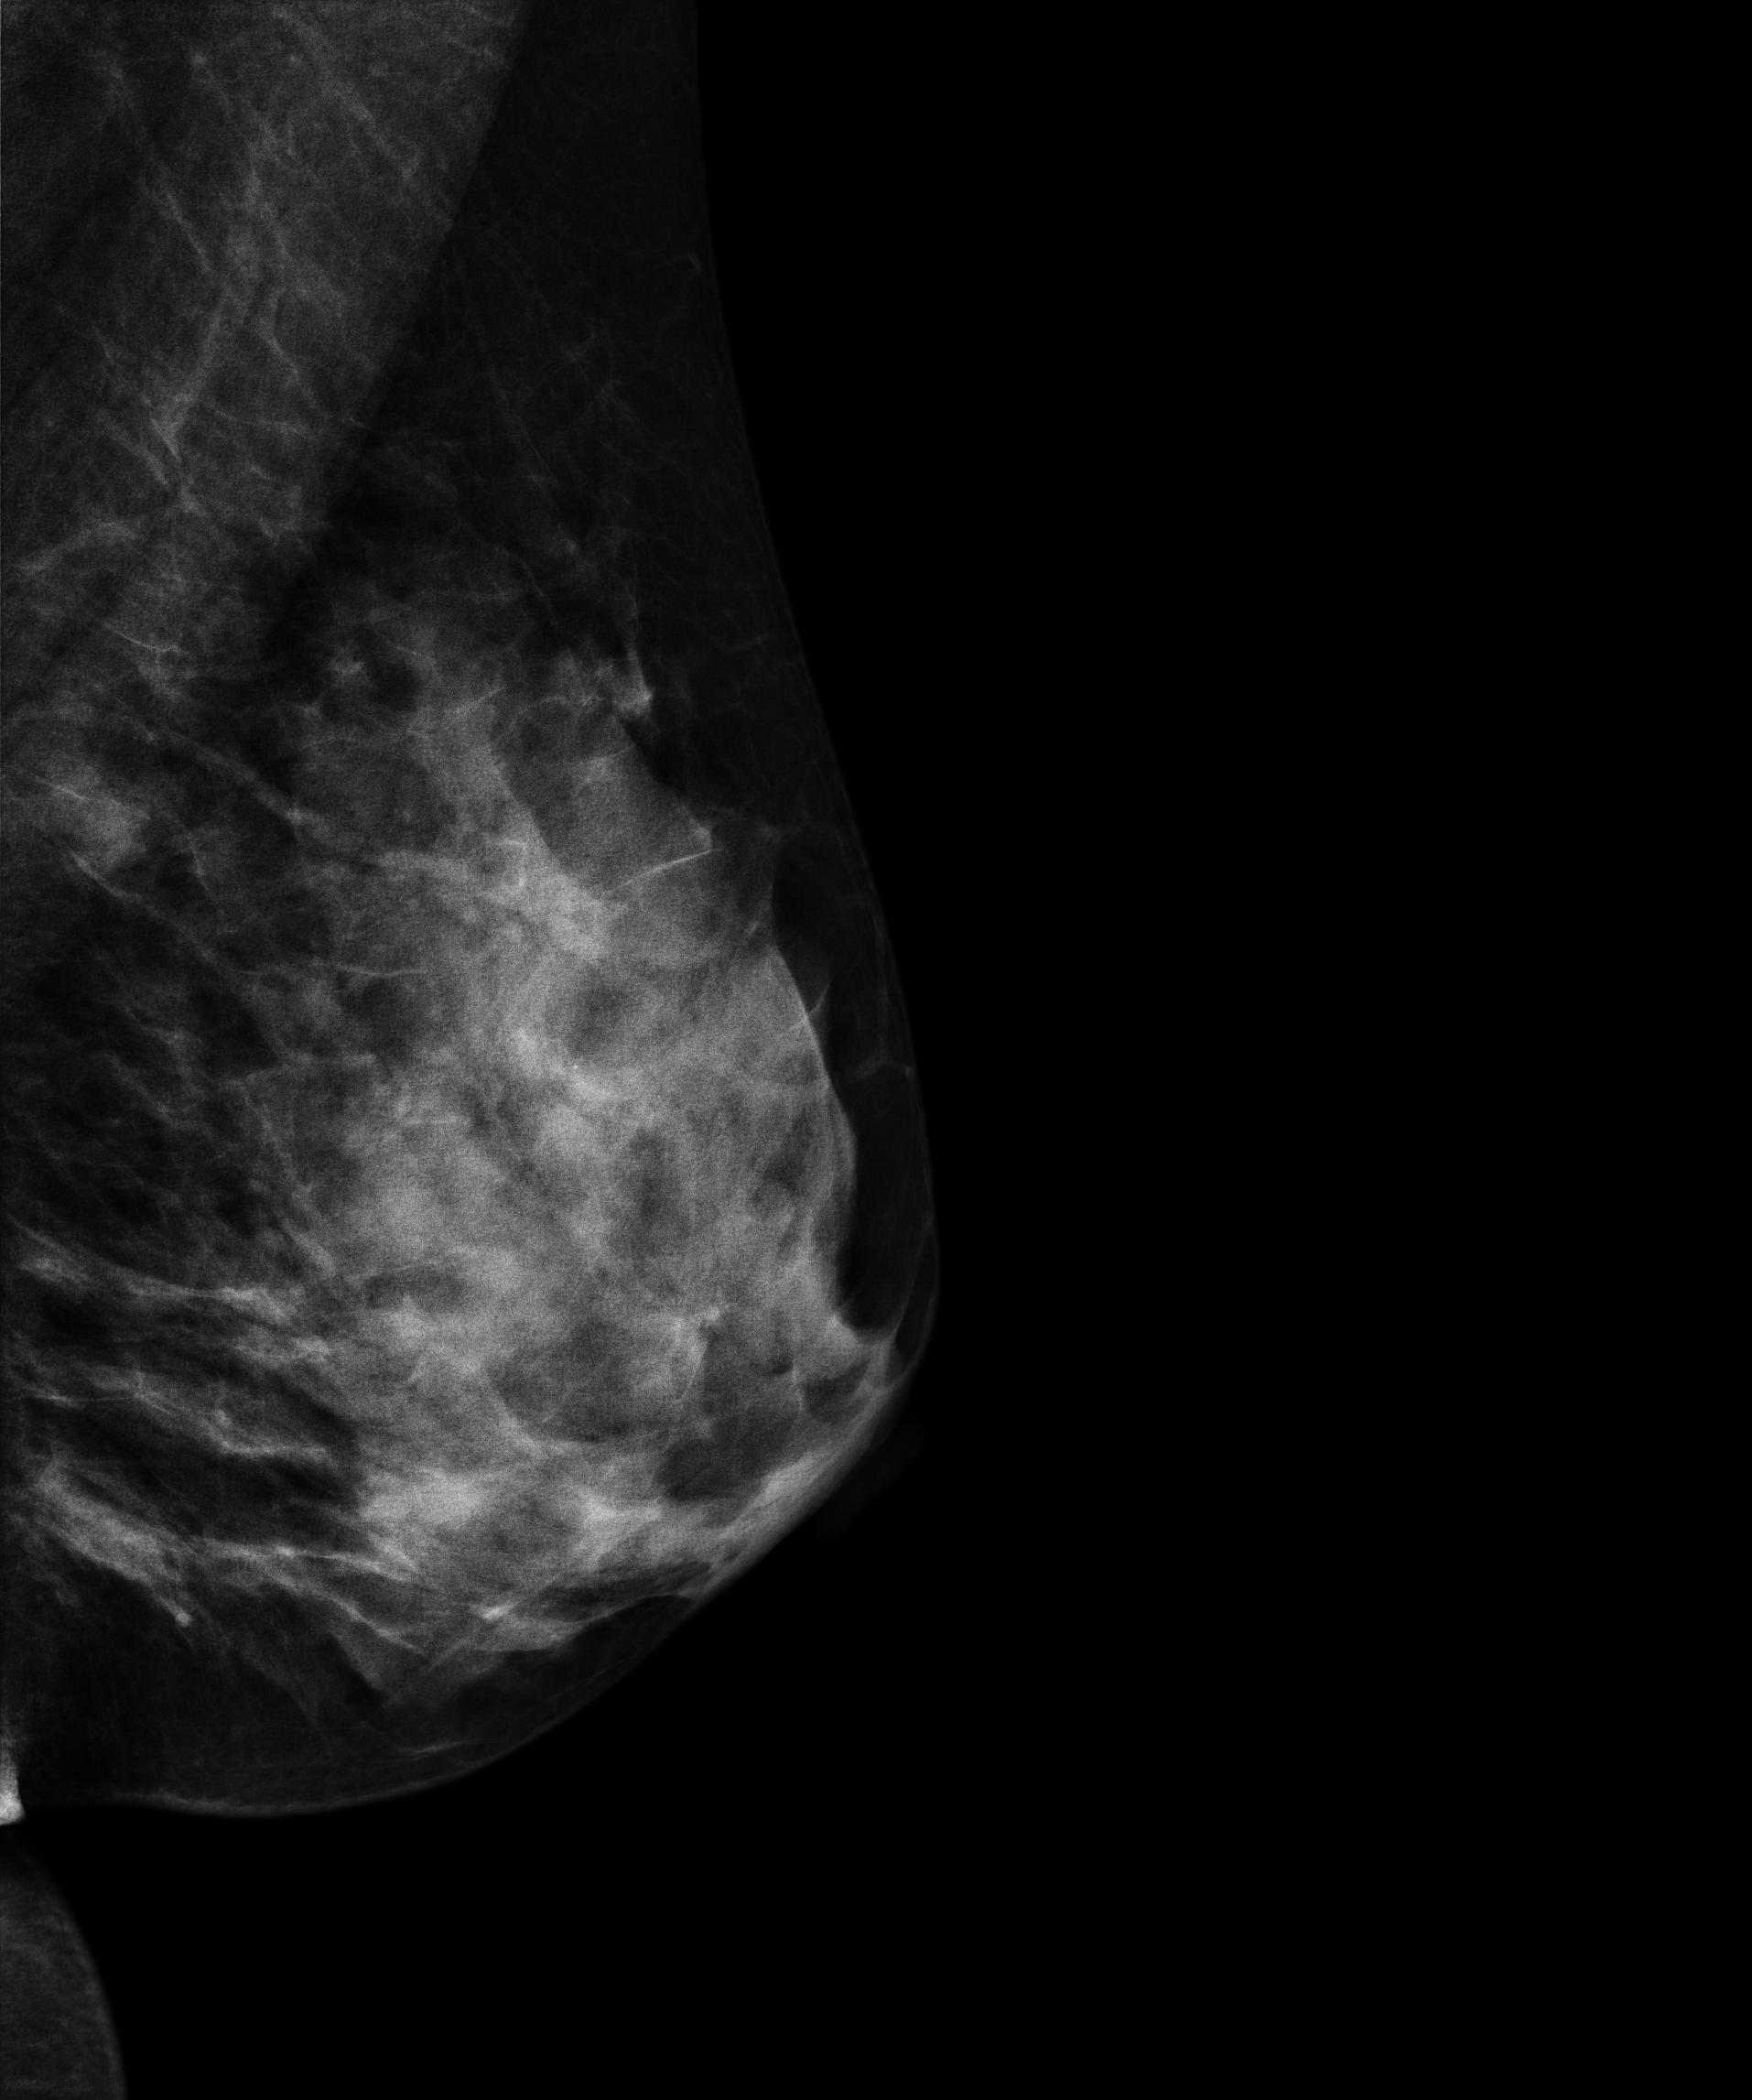
Mammogram, left breast, MLO view. 39-year-old patient.
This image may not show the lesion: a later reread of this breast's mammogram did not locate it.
This breast has a mass, histologically confirmed benign.